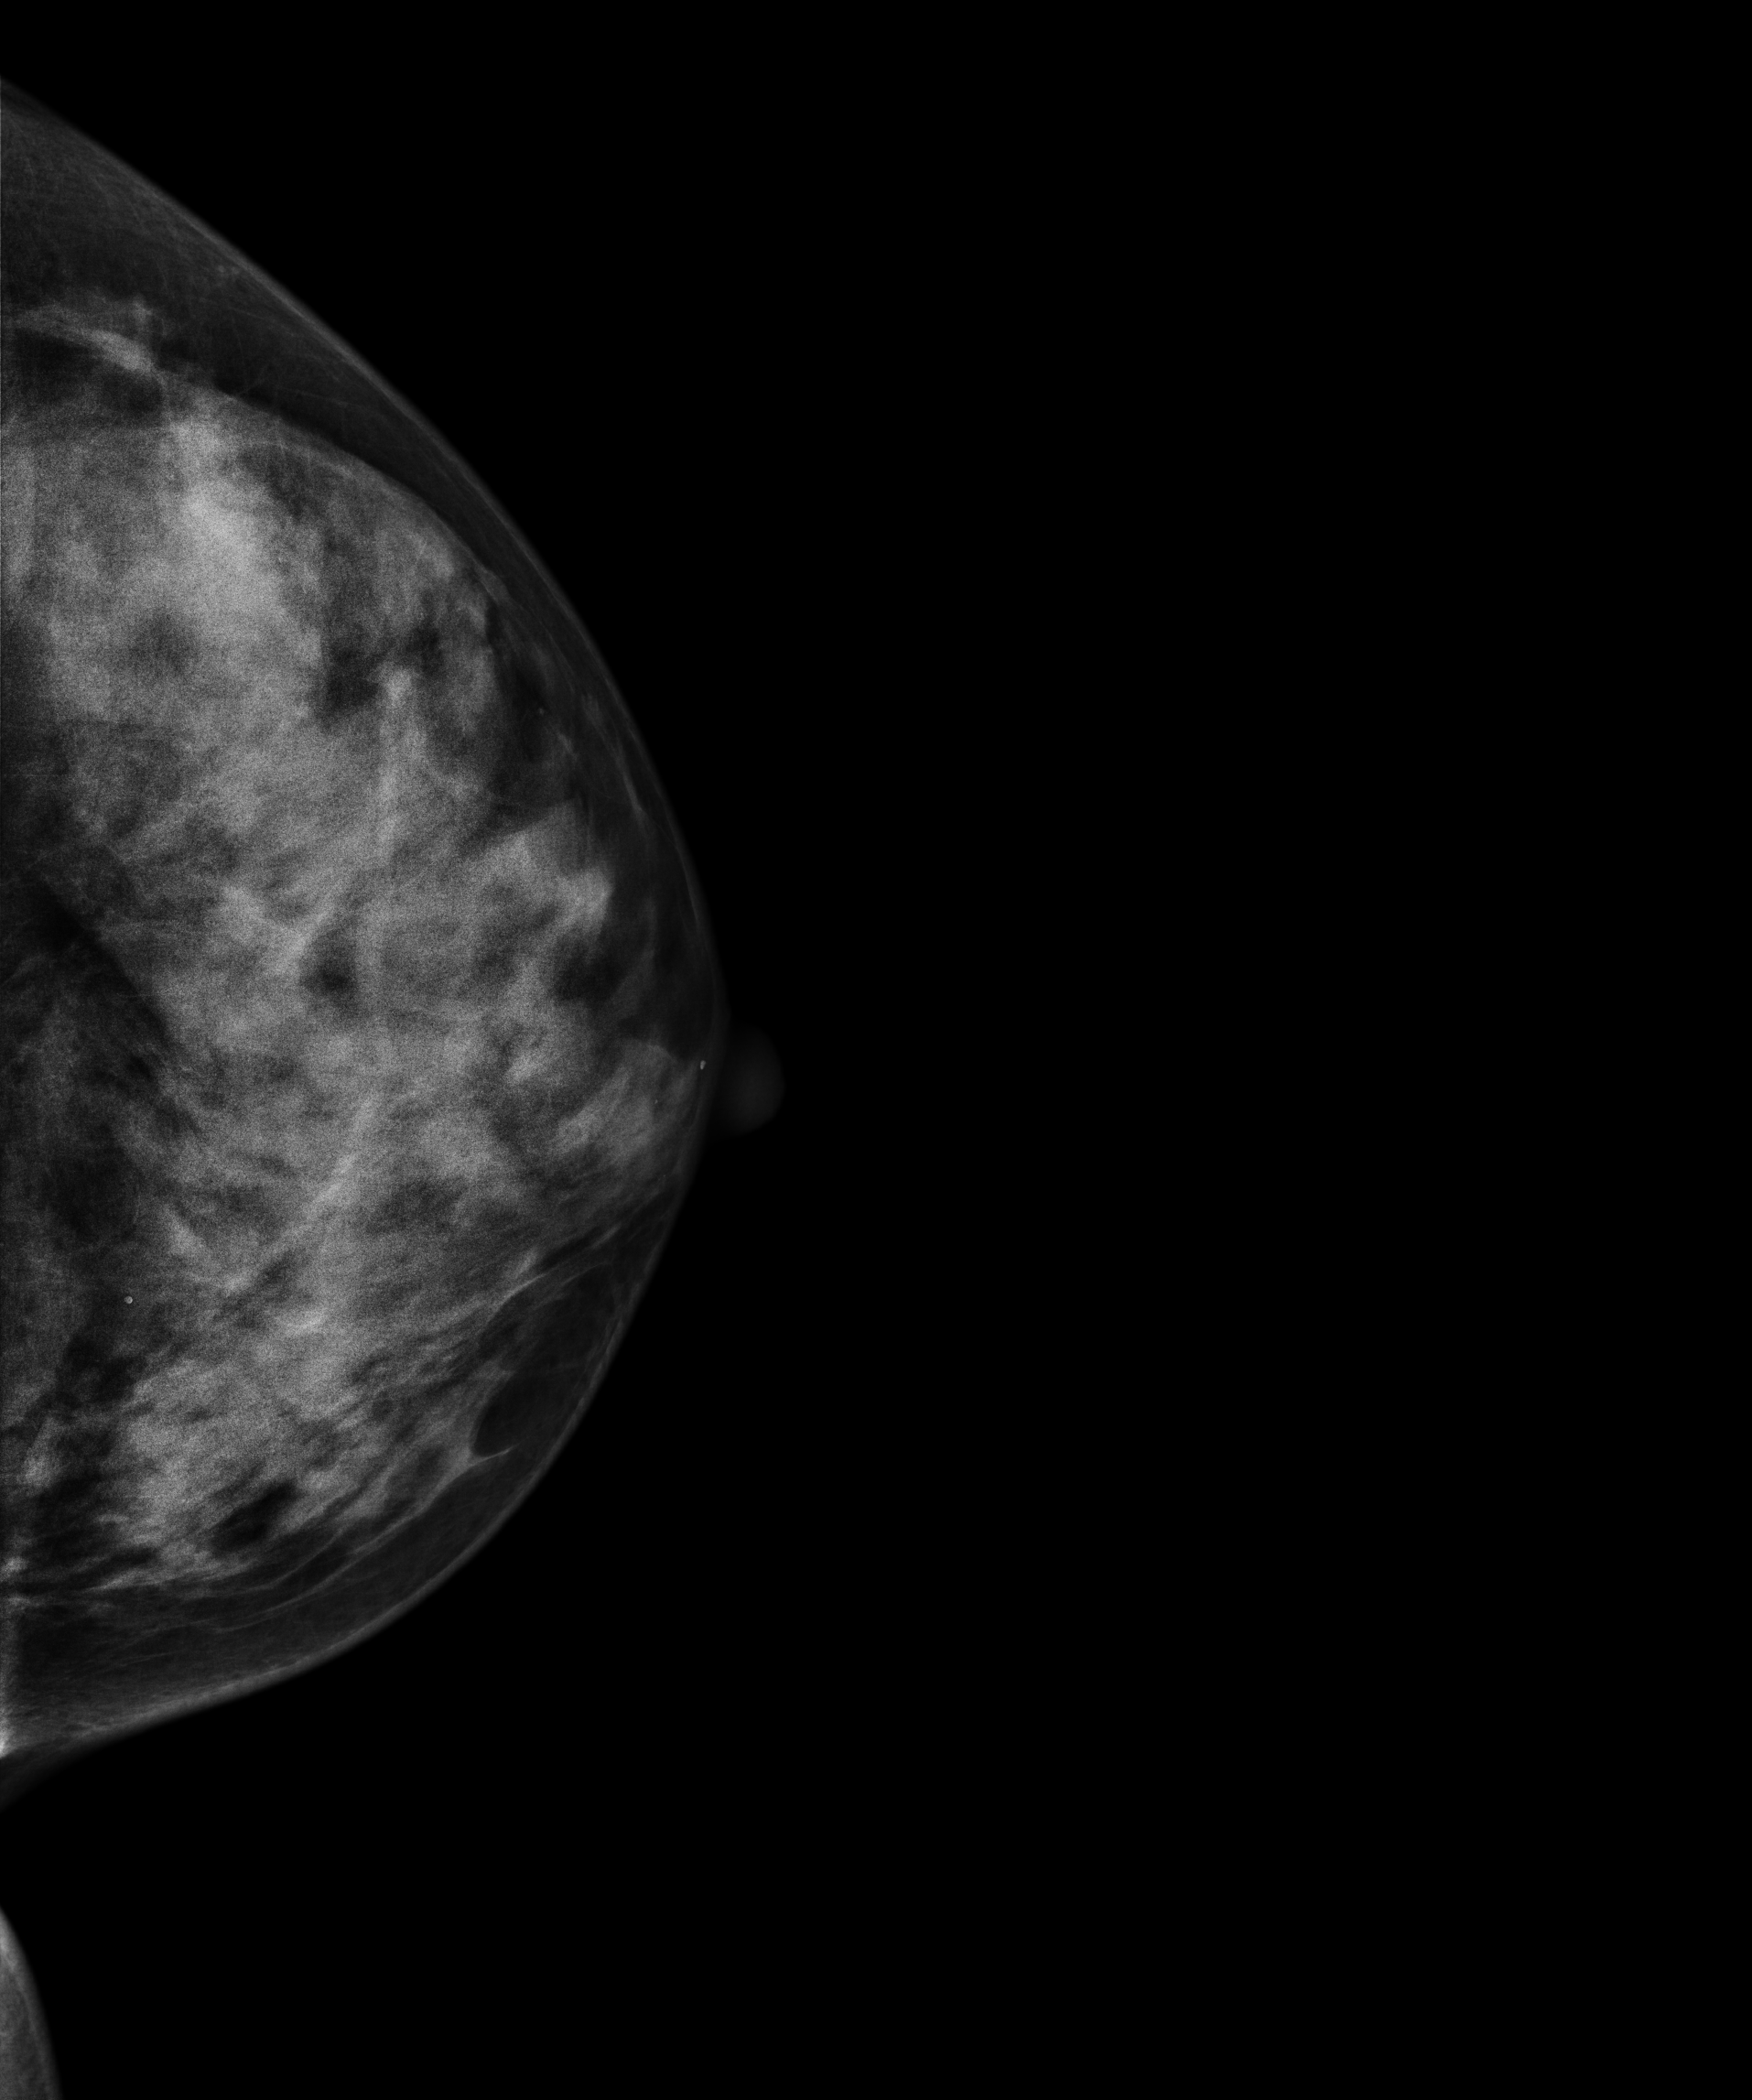
Mammogram — left cranio-caudal. 42-year-old patient.
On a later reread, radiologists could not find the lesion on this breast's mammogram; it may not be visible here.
This breast has a mass, histologically confirmed benign.